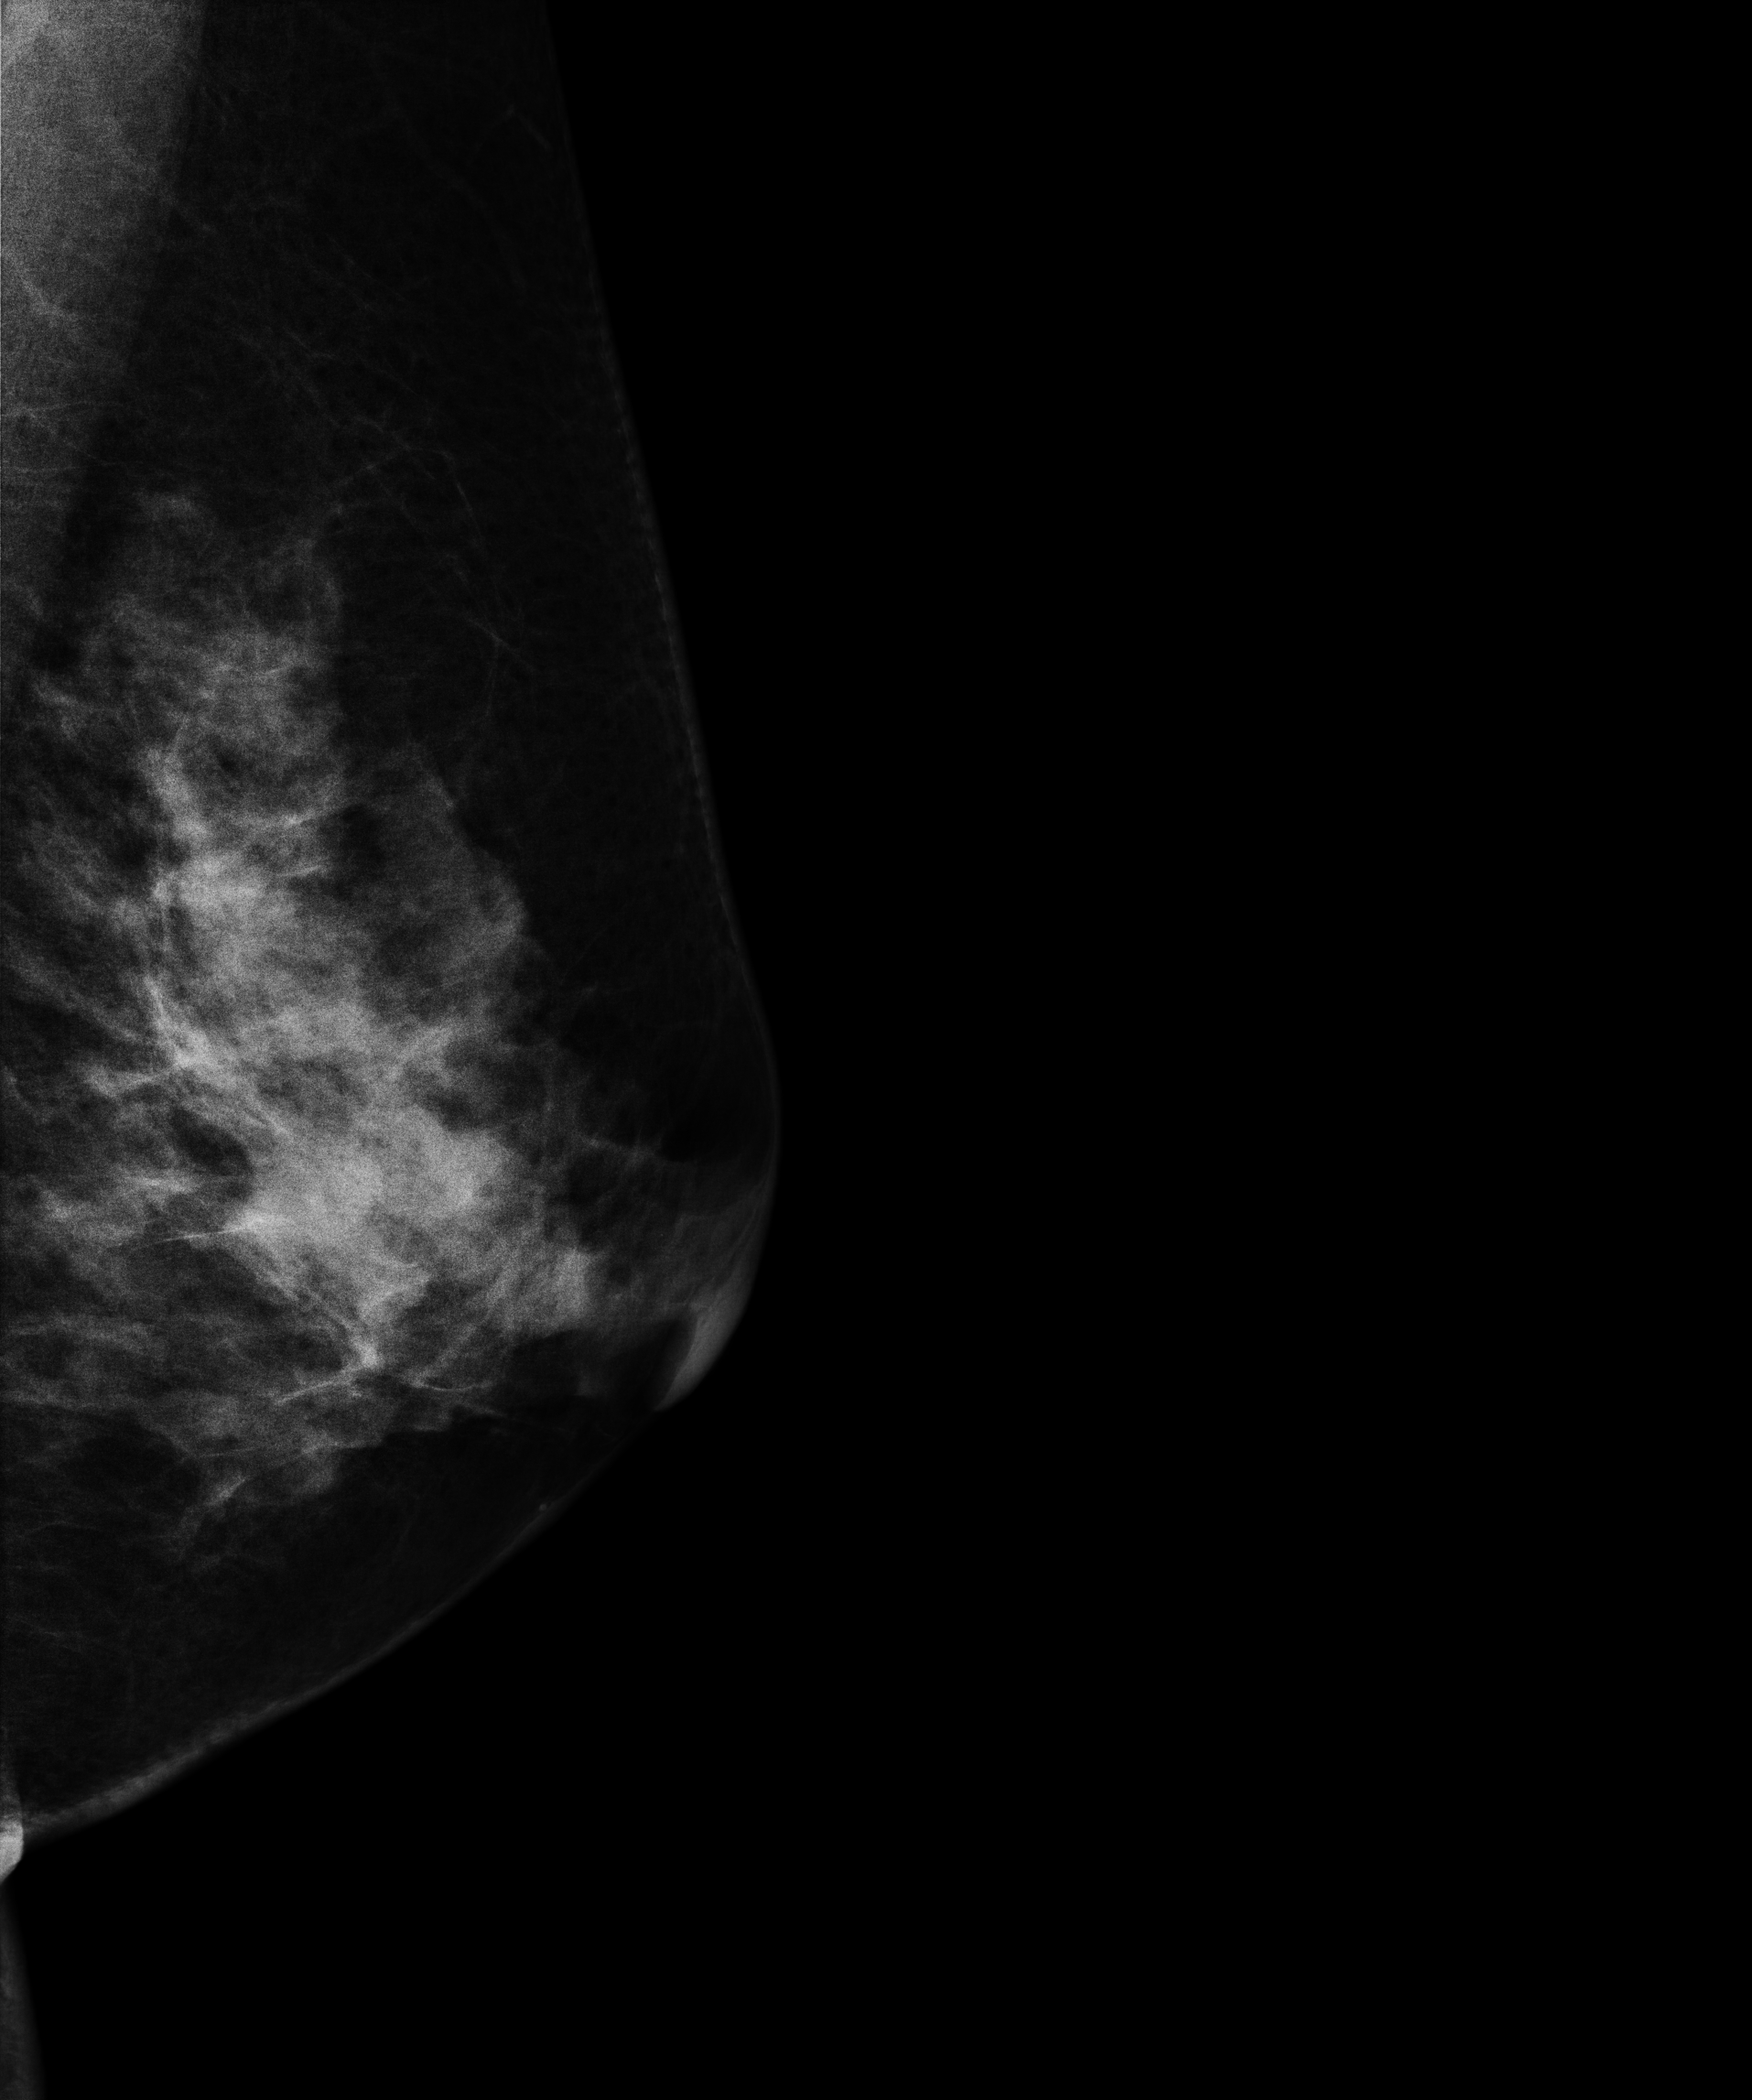
Mammogram, left breast, MLO view. 53 y/o patient.
Contralateral breast — no documented abnormality on this side.